Digital mammography. Right breast, medio-lateral oblique projection. 32 y/o patient.
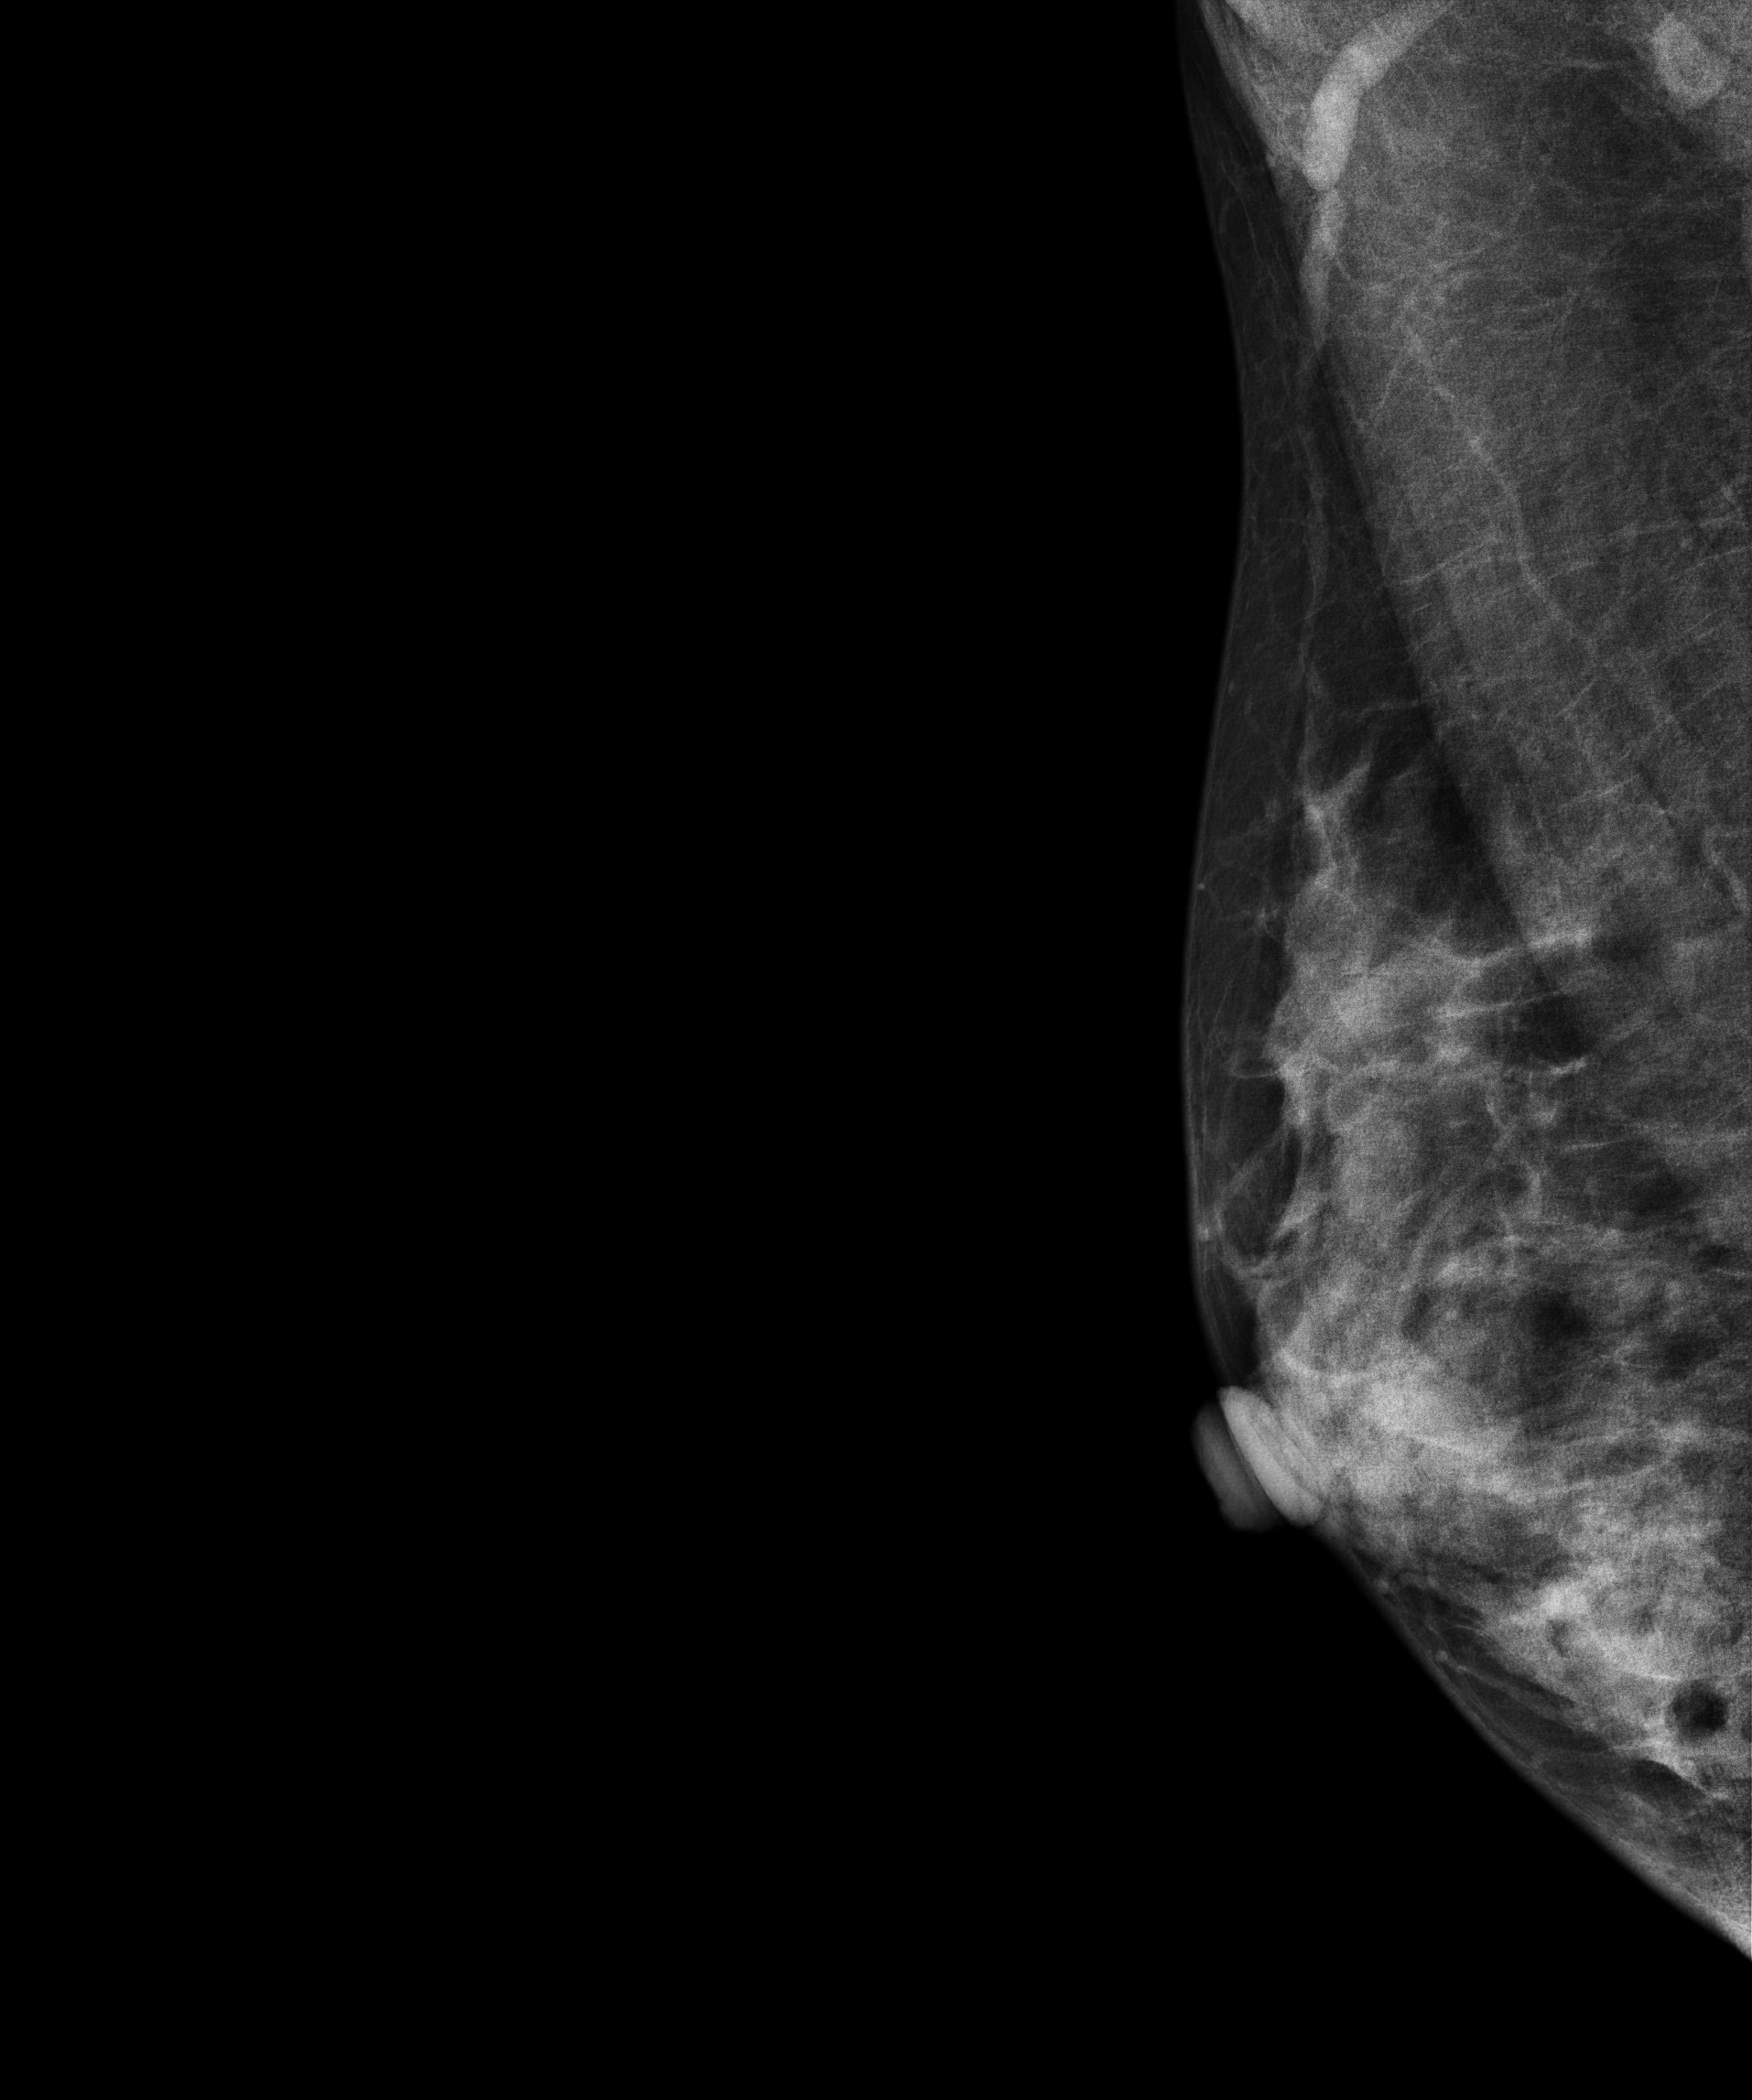
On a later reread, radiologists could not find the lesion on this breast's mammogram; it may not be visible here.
This breast has a mass, biopsy-confirmed malignant.